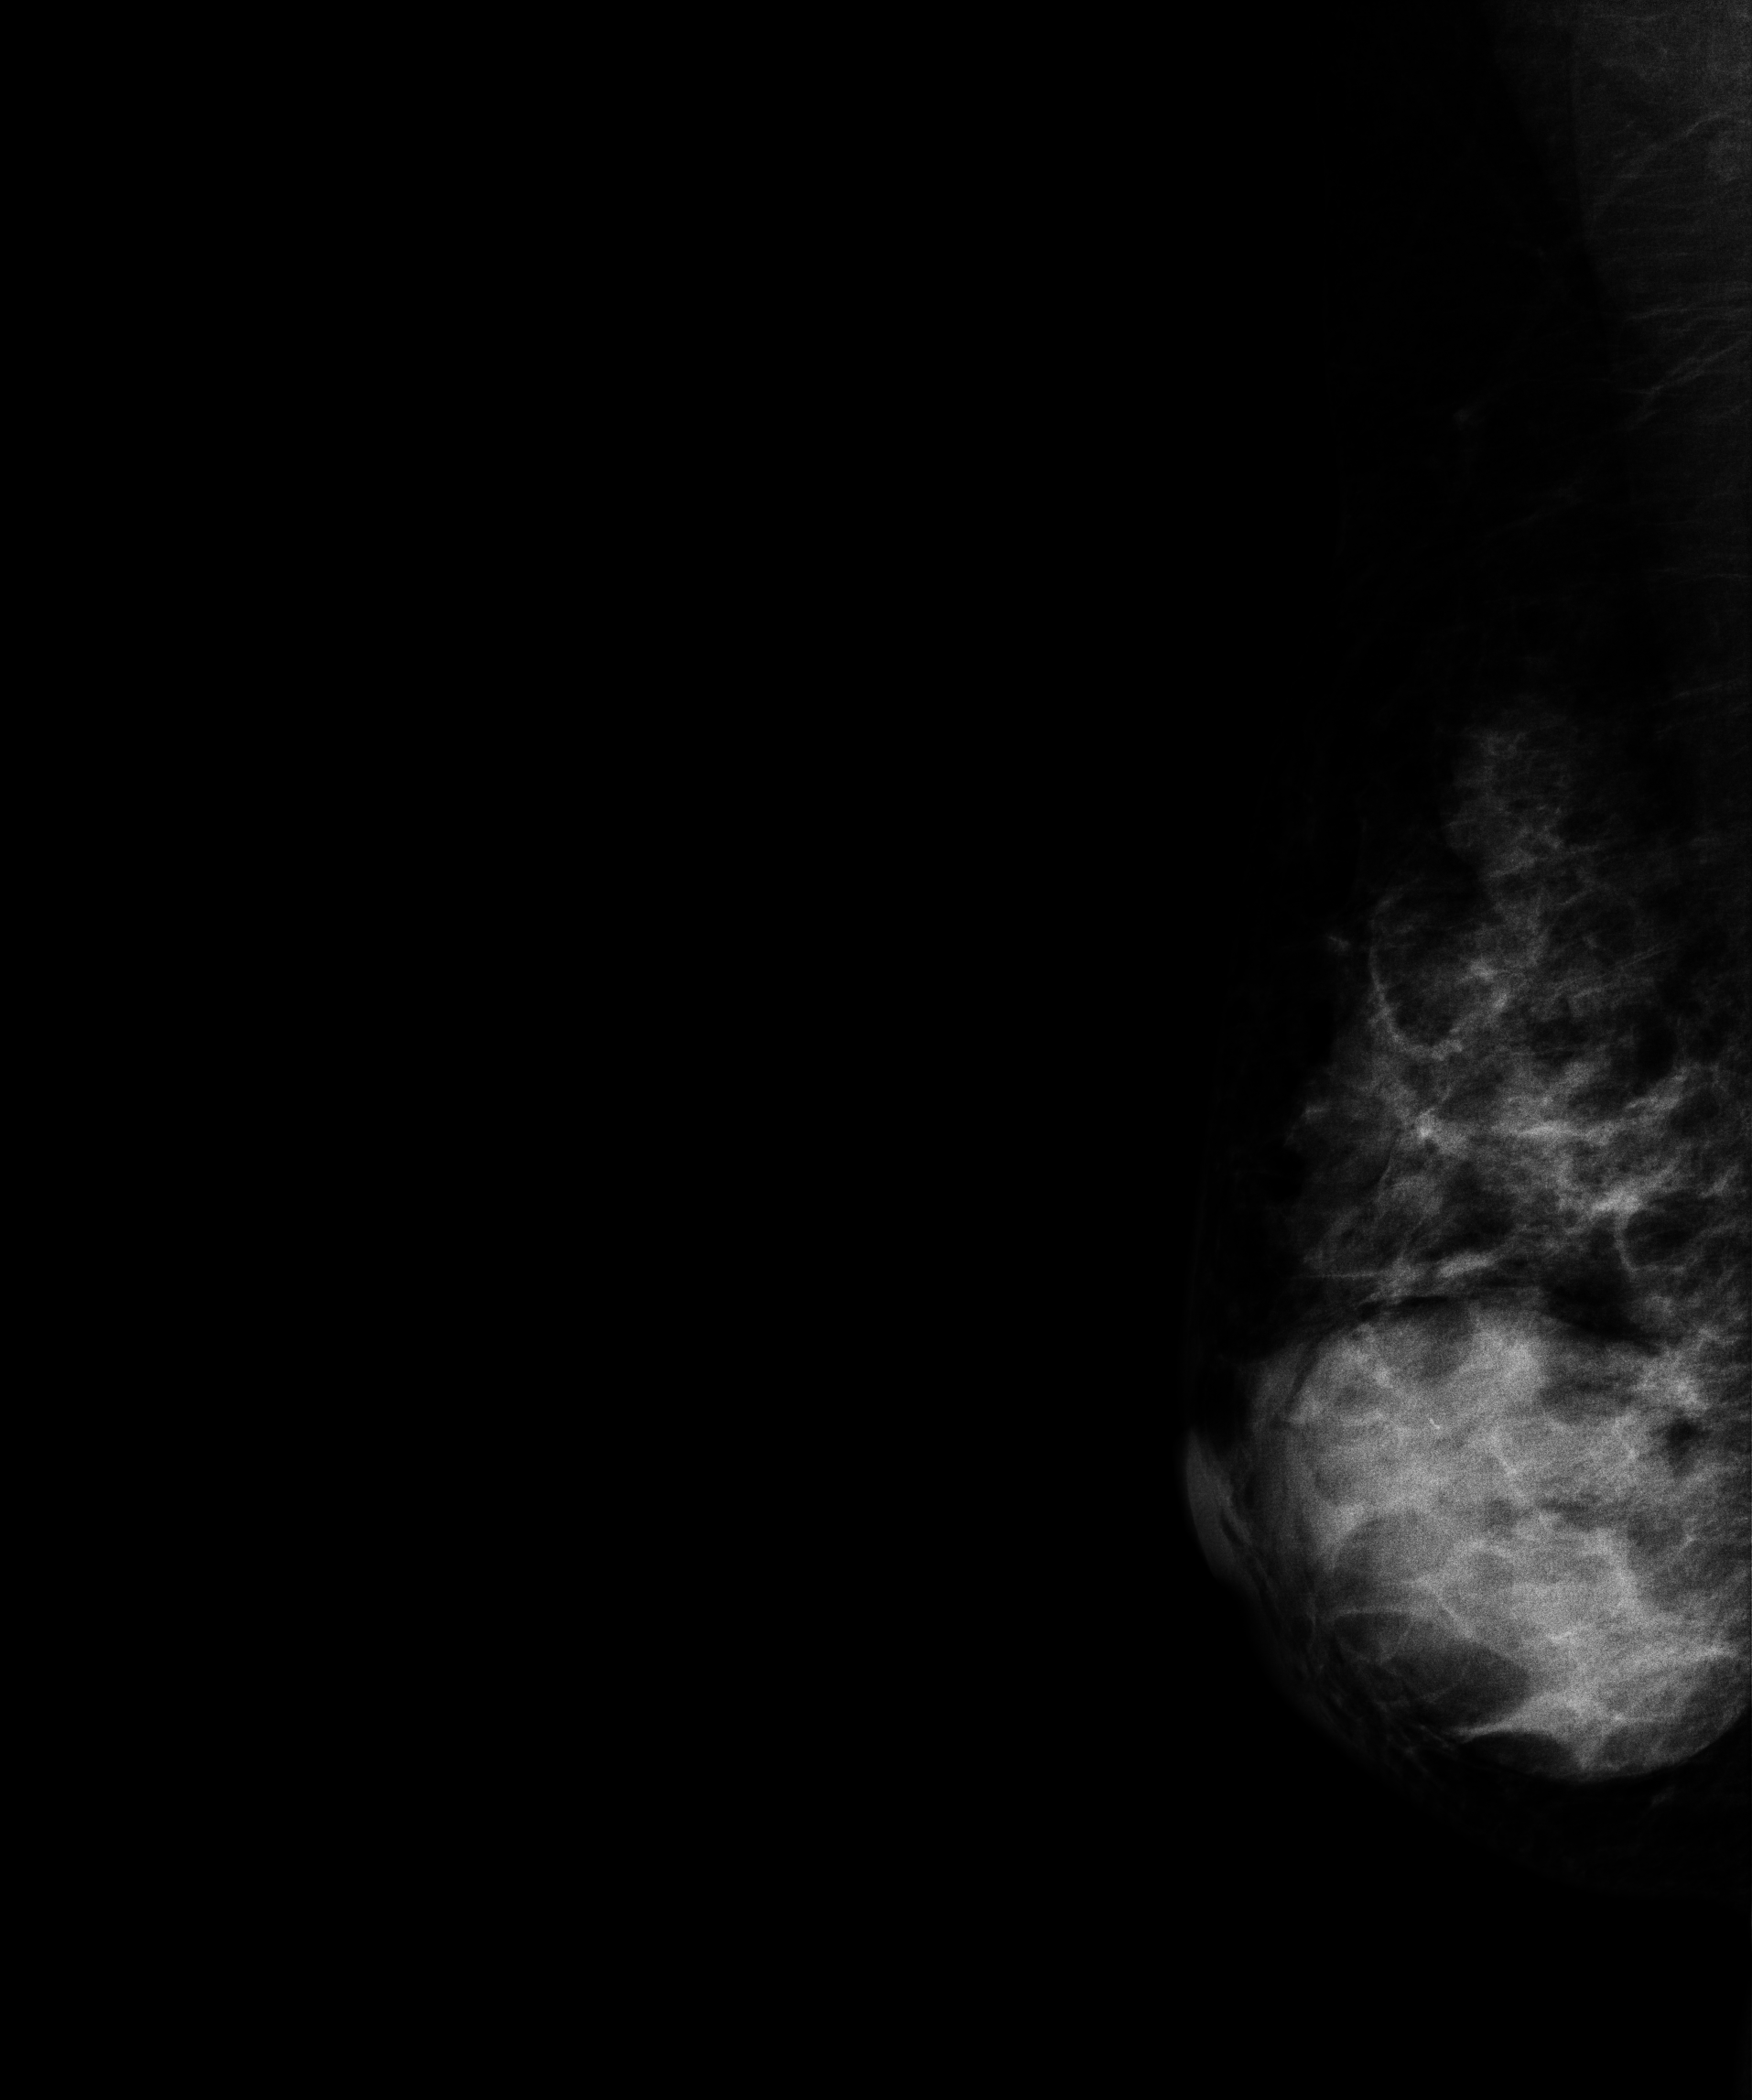
Digital mammography. Right breast, MLO projection. Patient age 49.
This breast has a mass, biopsy-confirmed benign.